Mammogram, right breast, medio-lateral oblique view. Patient age 56.
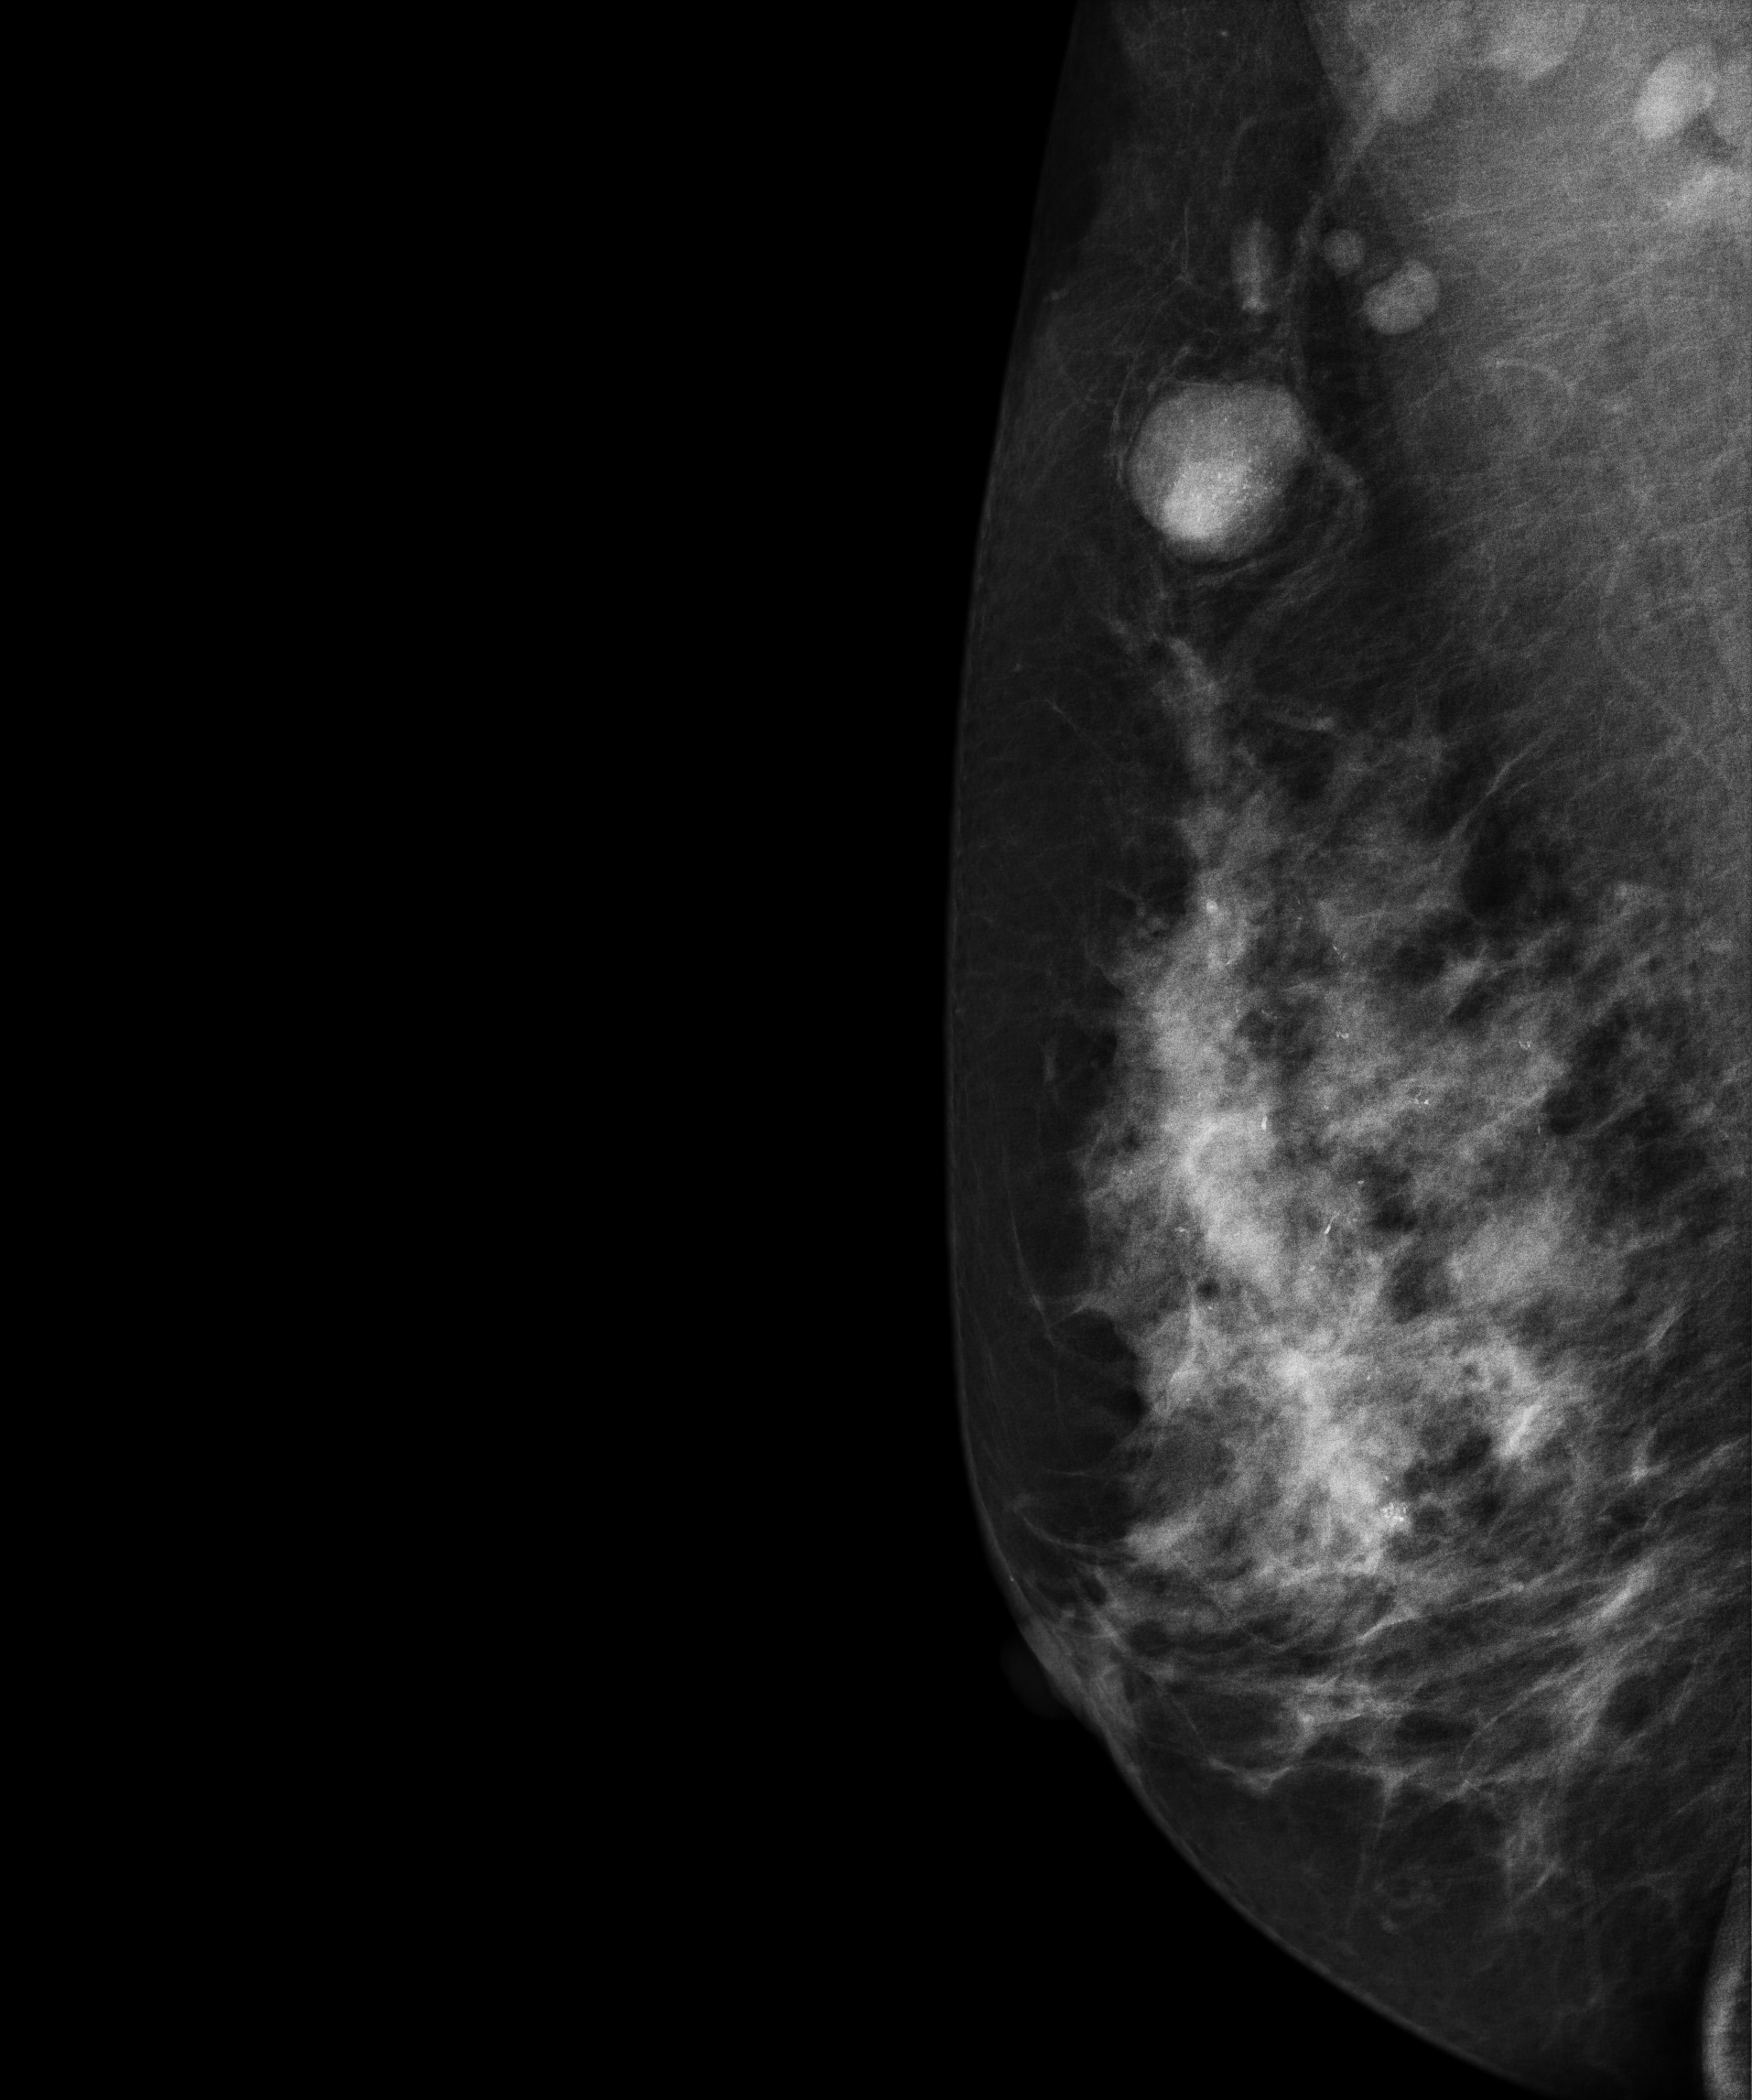
This breast has calcifications, pathology-confirmed malignant.